Left-breast mammogram, cranio-caudal. Patient age 60.
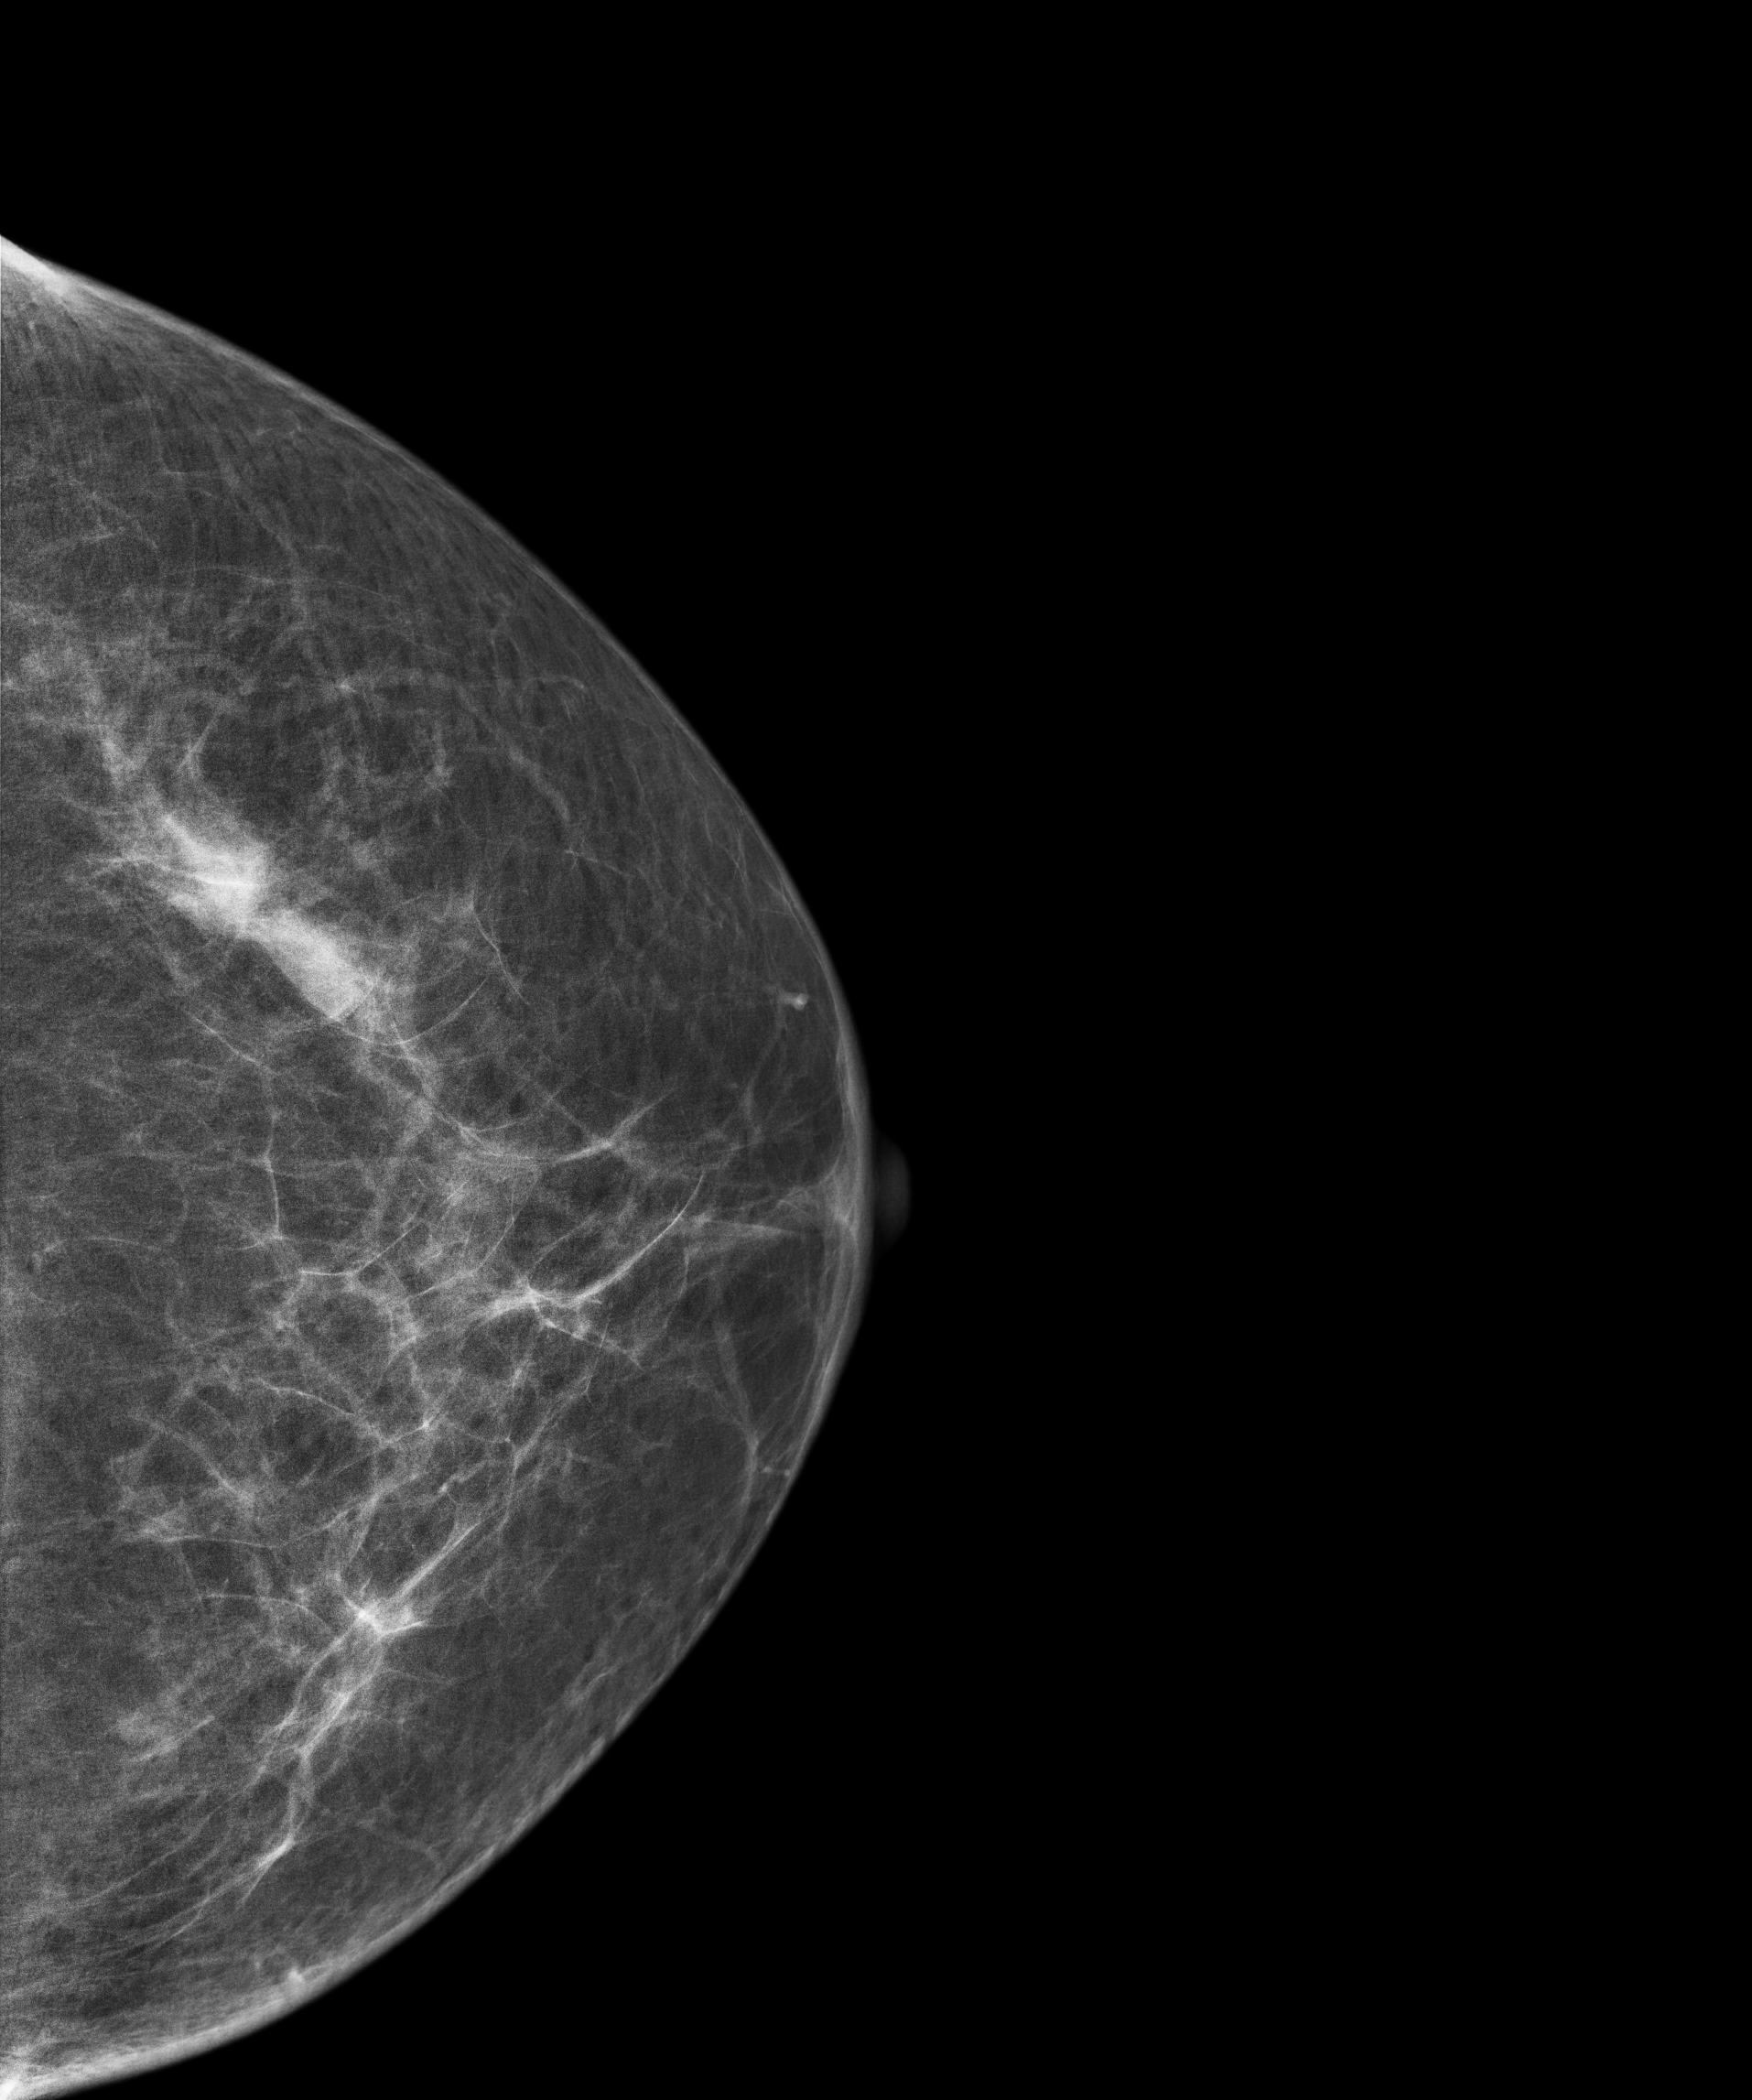
This breast has a mass, histologically confirmed malignant. Molecular subtype: triple-negative.